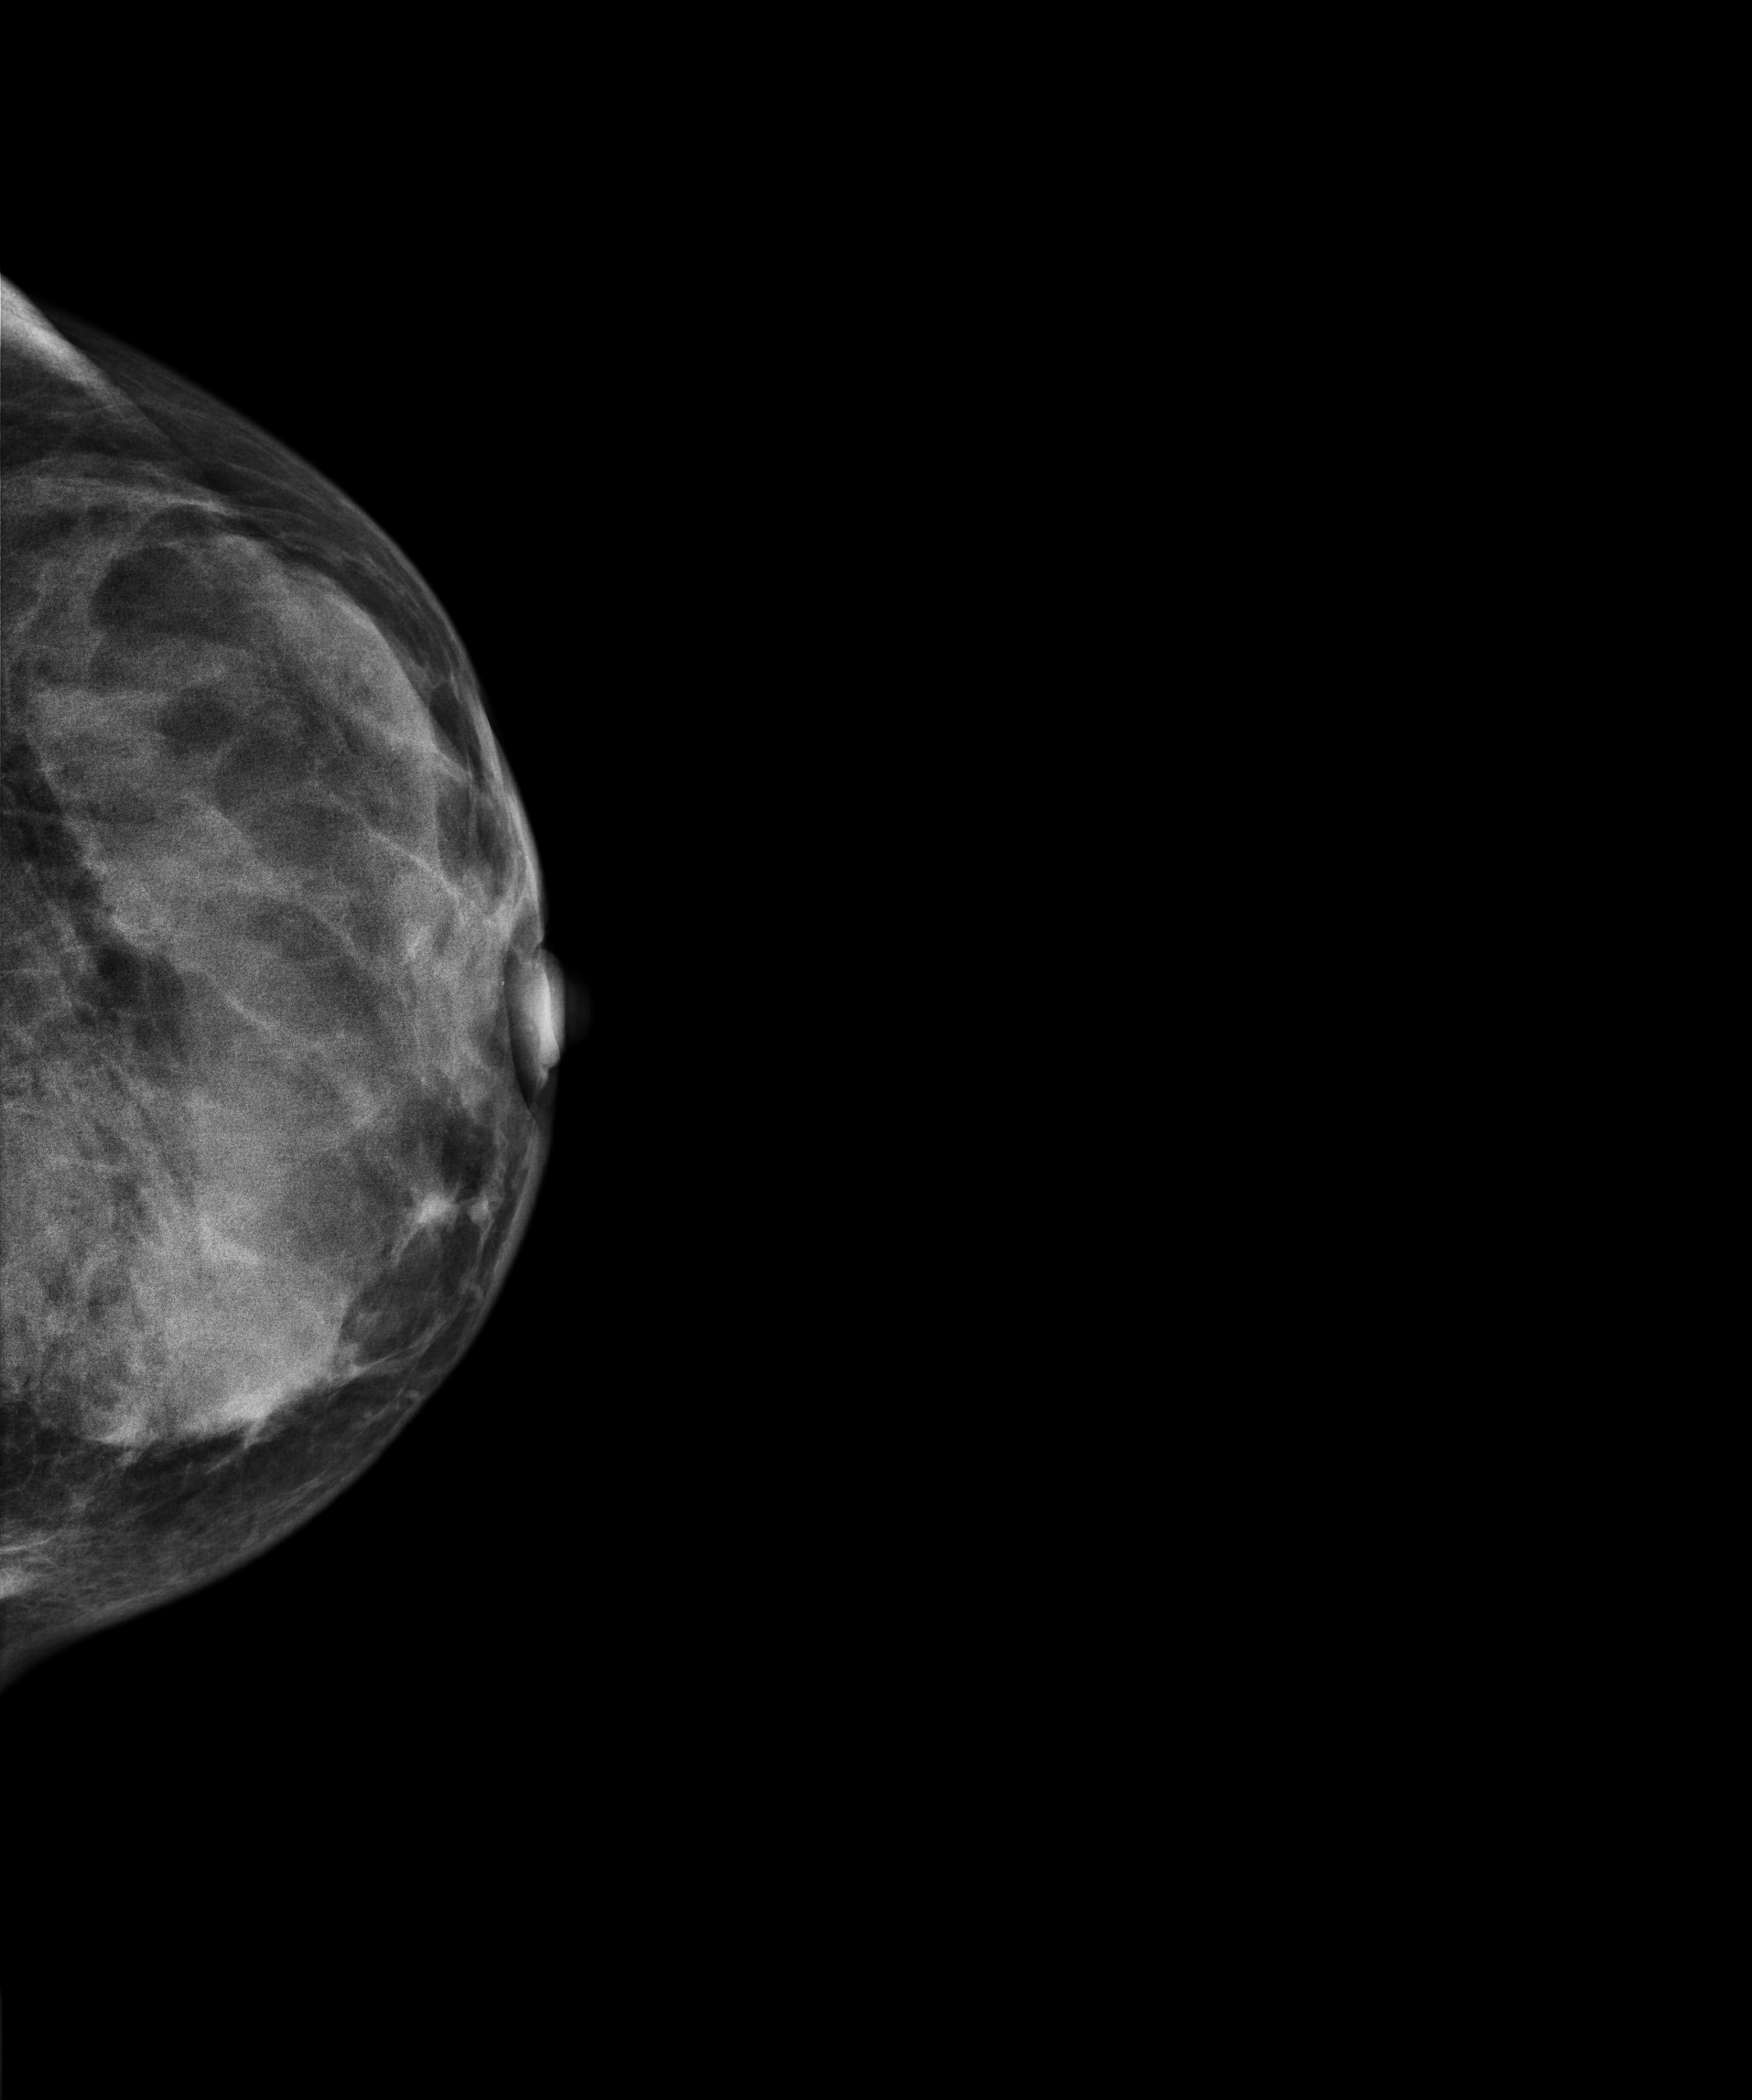
Left-breast mammogram, cranio-caudal. 27-year-old patient.
This breast has a mass, biopsy-proven malignant.